Mammogram — right CC. 49 y/o patient.
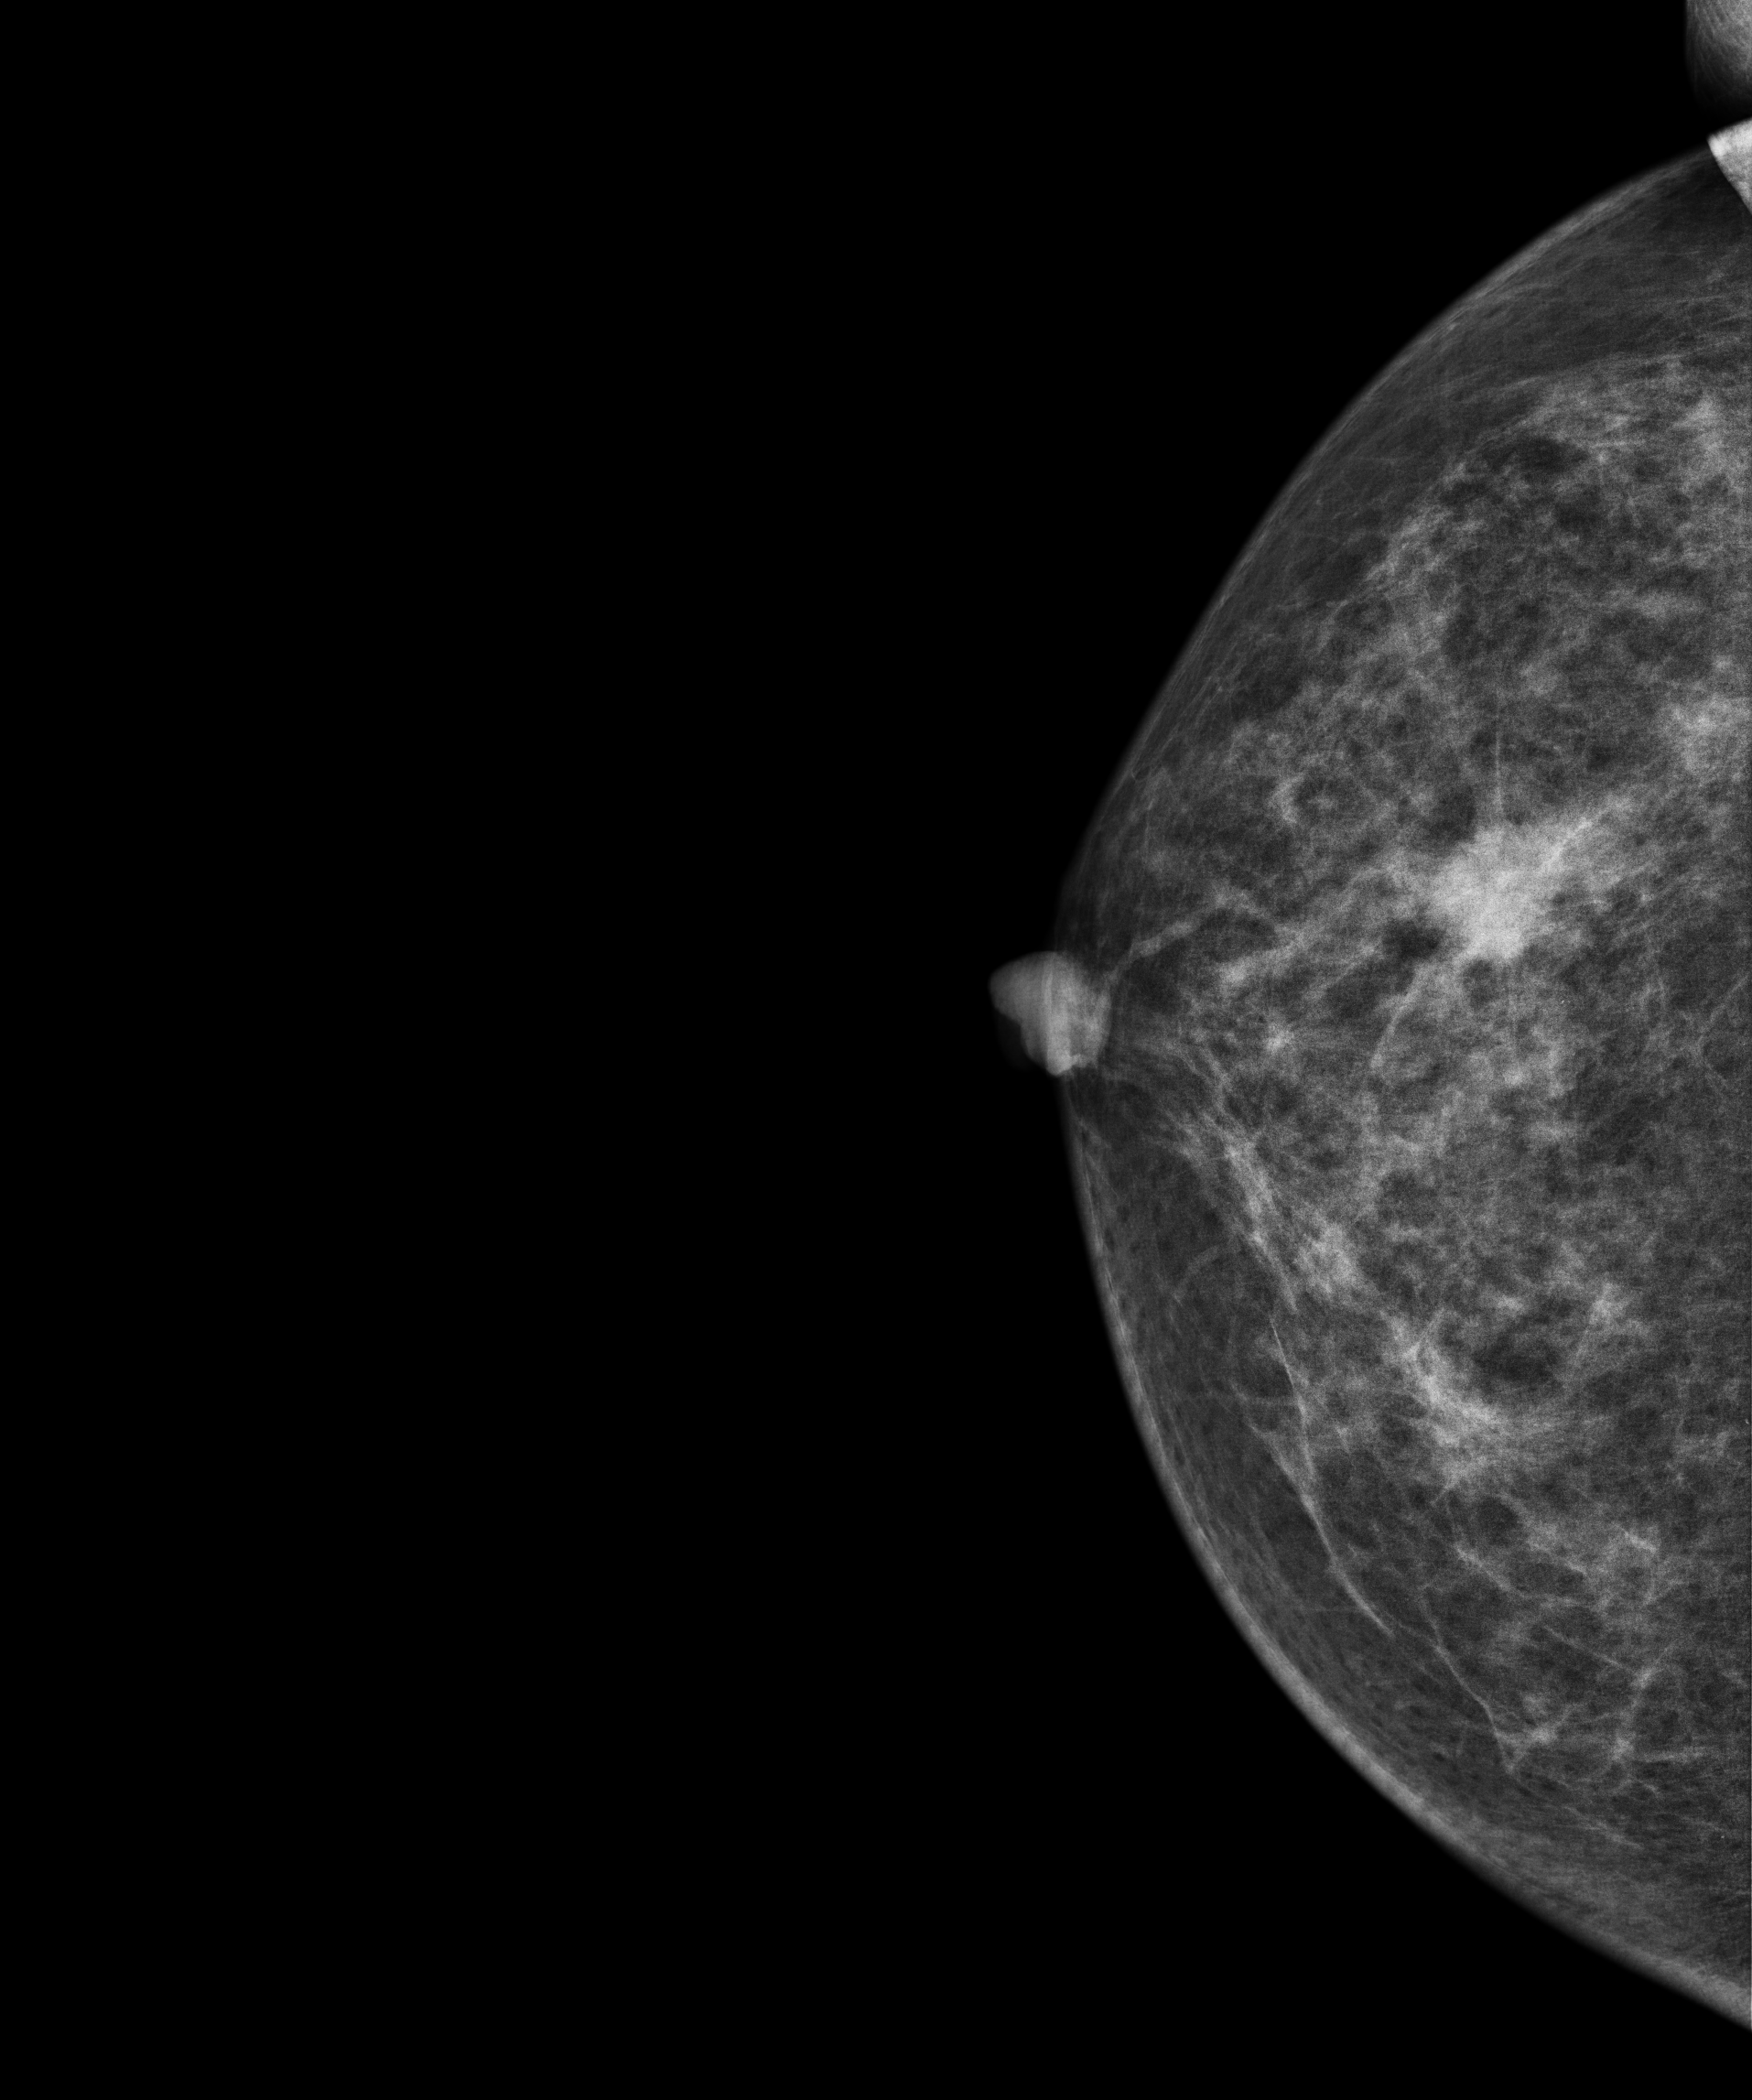
This breast has a mass, histologically confirmed malignant.